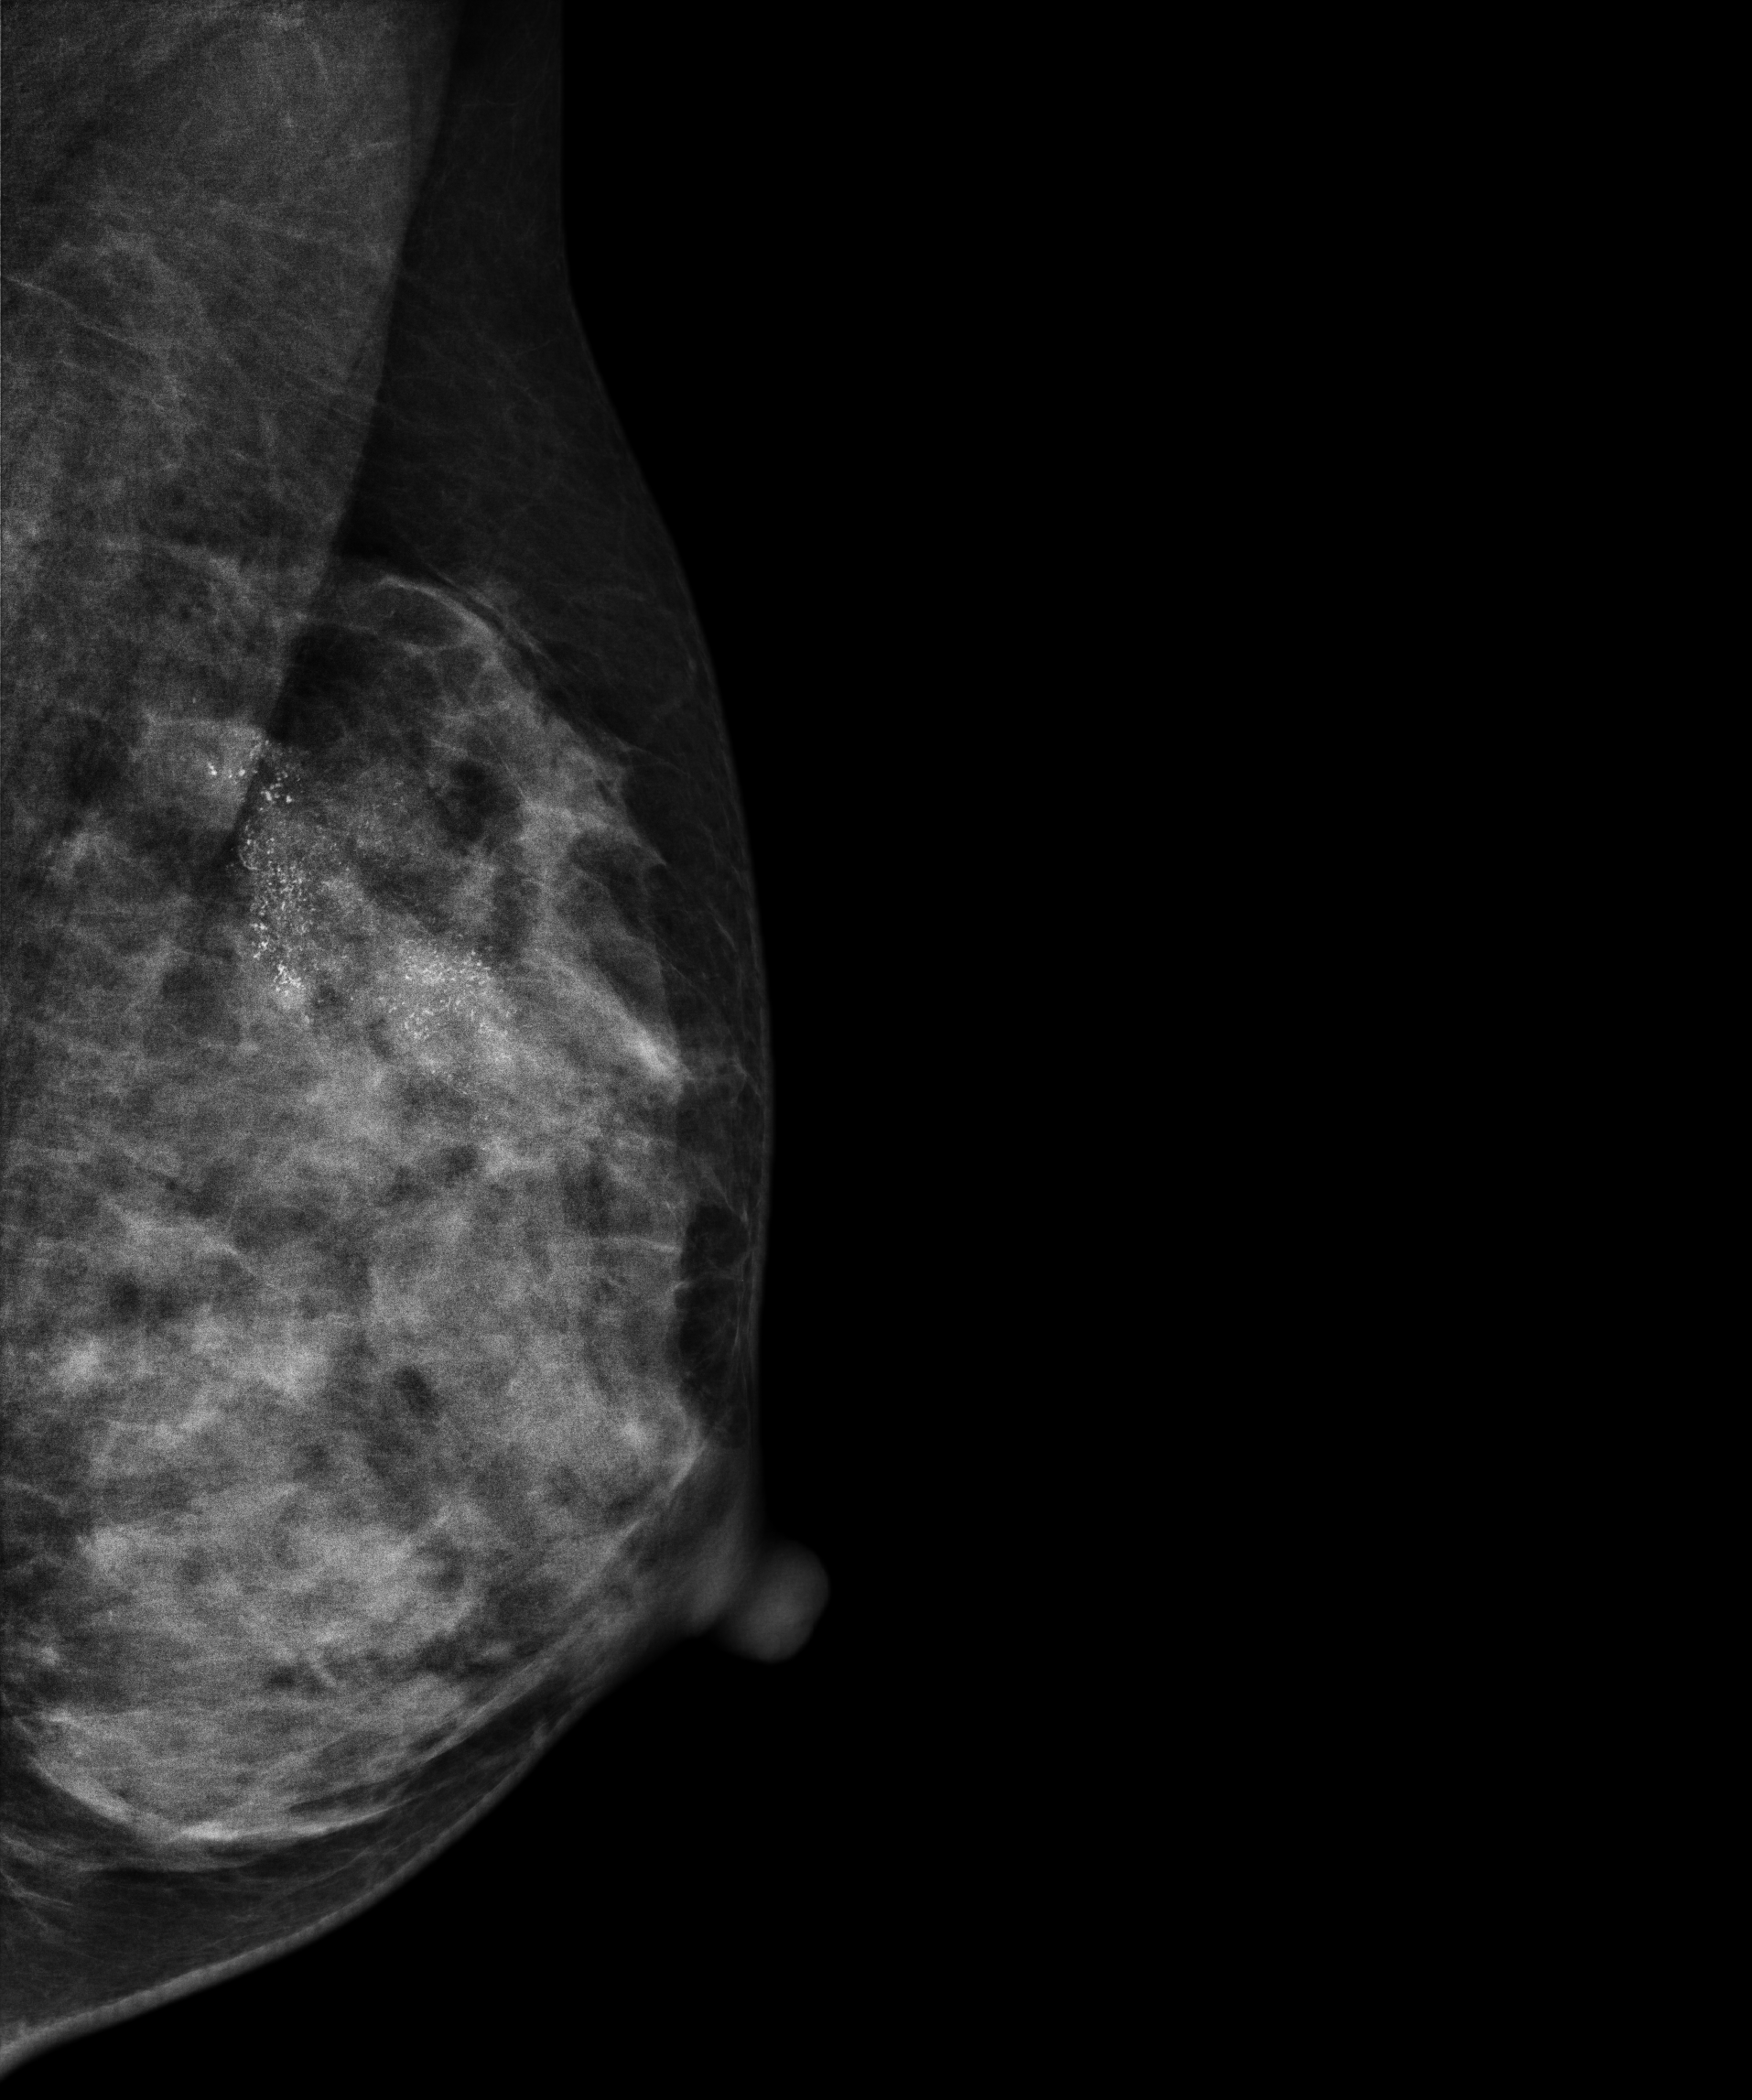
Mammogram, left breast, medio-lateral oblique view. 40-year-old patient.
This breast has calcifications, biopsy-confirmed malignant.